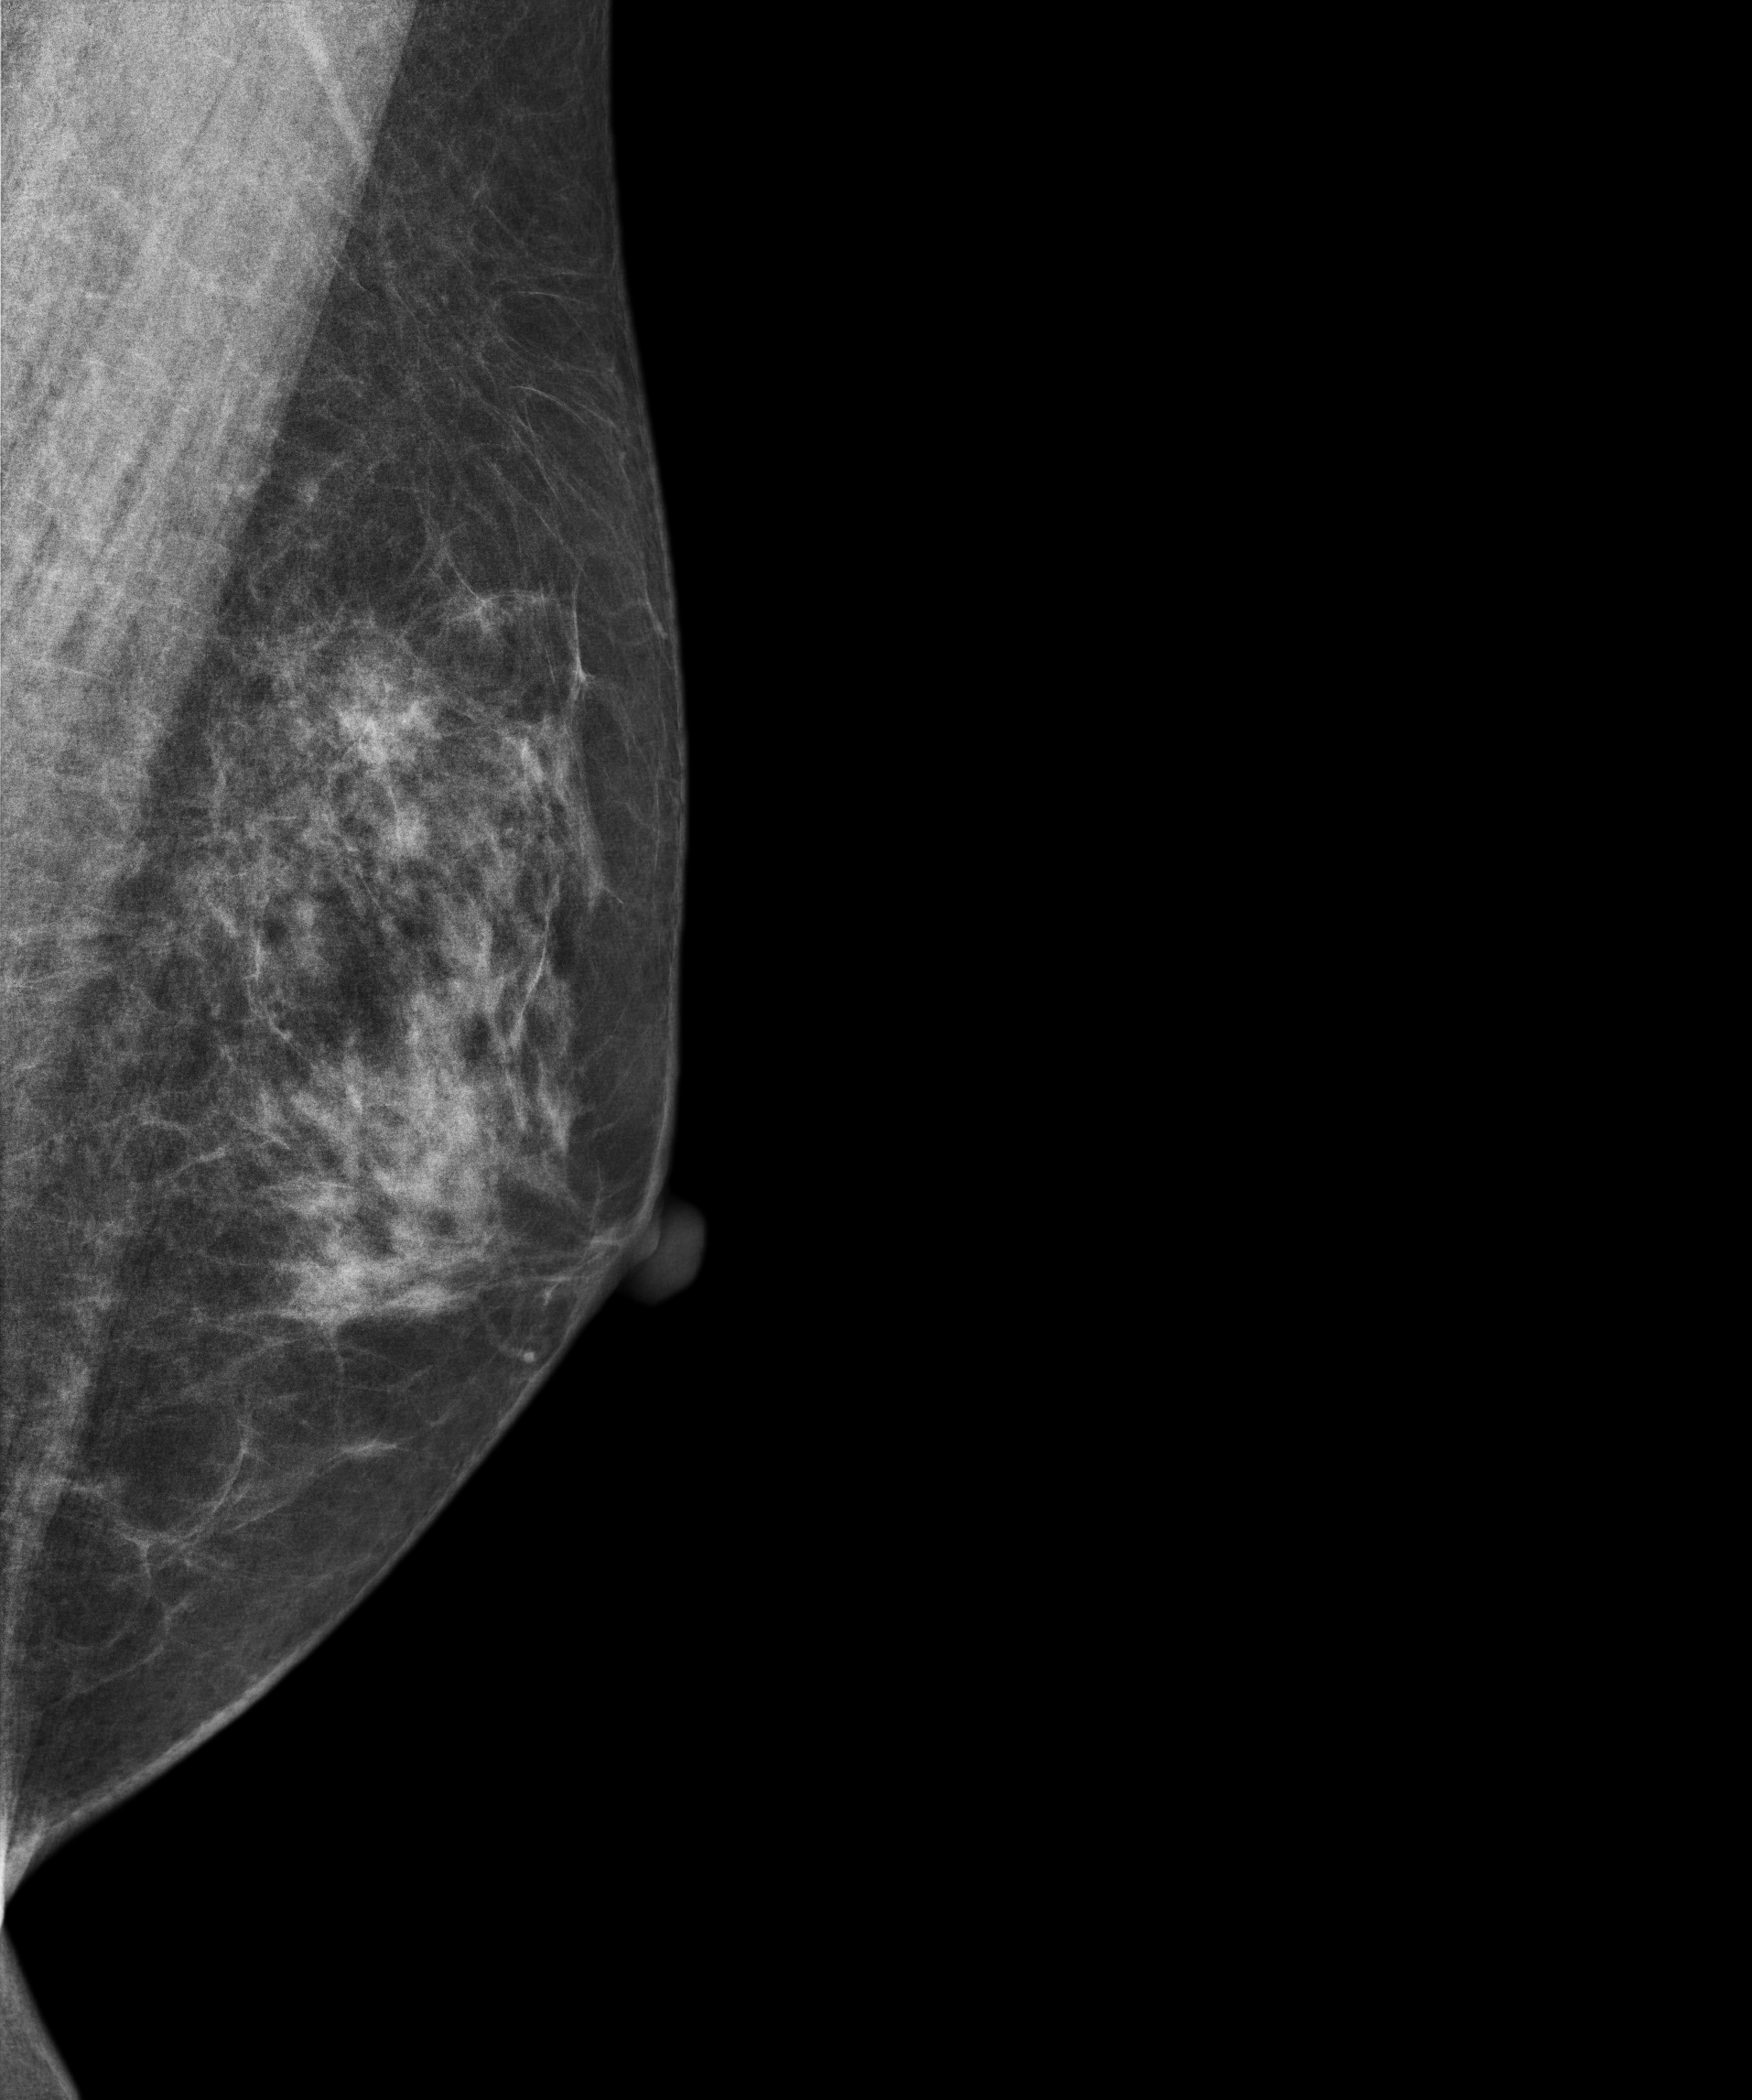
MLO mammogram of the left breast. 53-year-old patient.
Contralateral breast — no documented abnormality on this side.